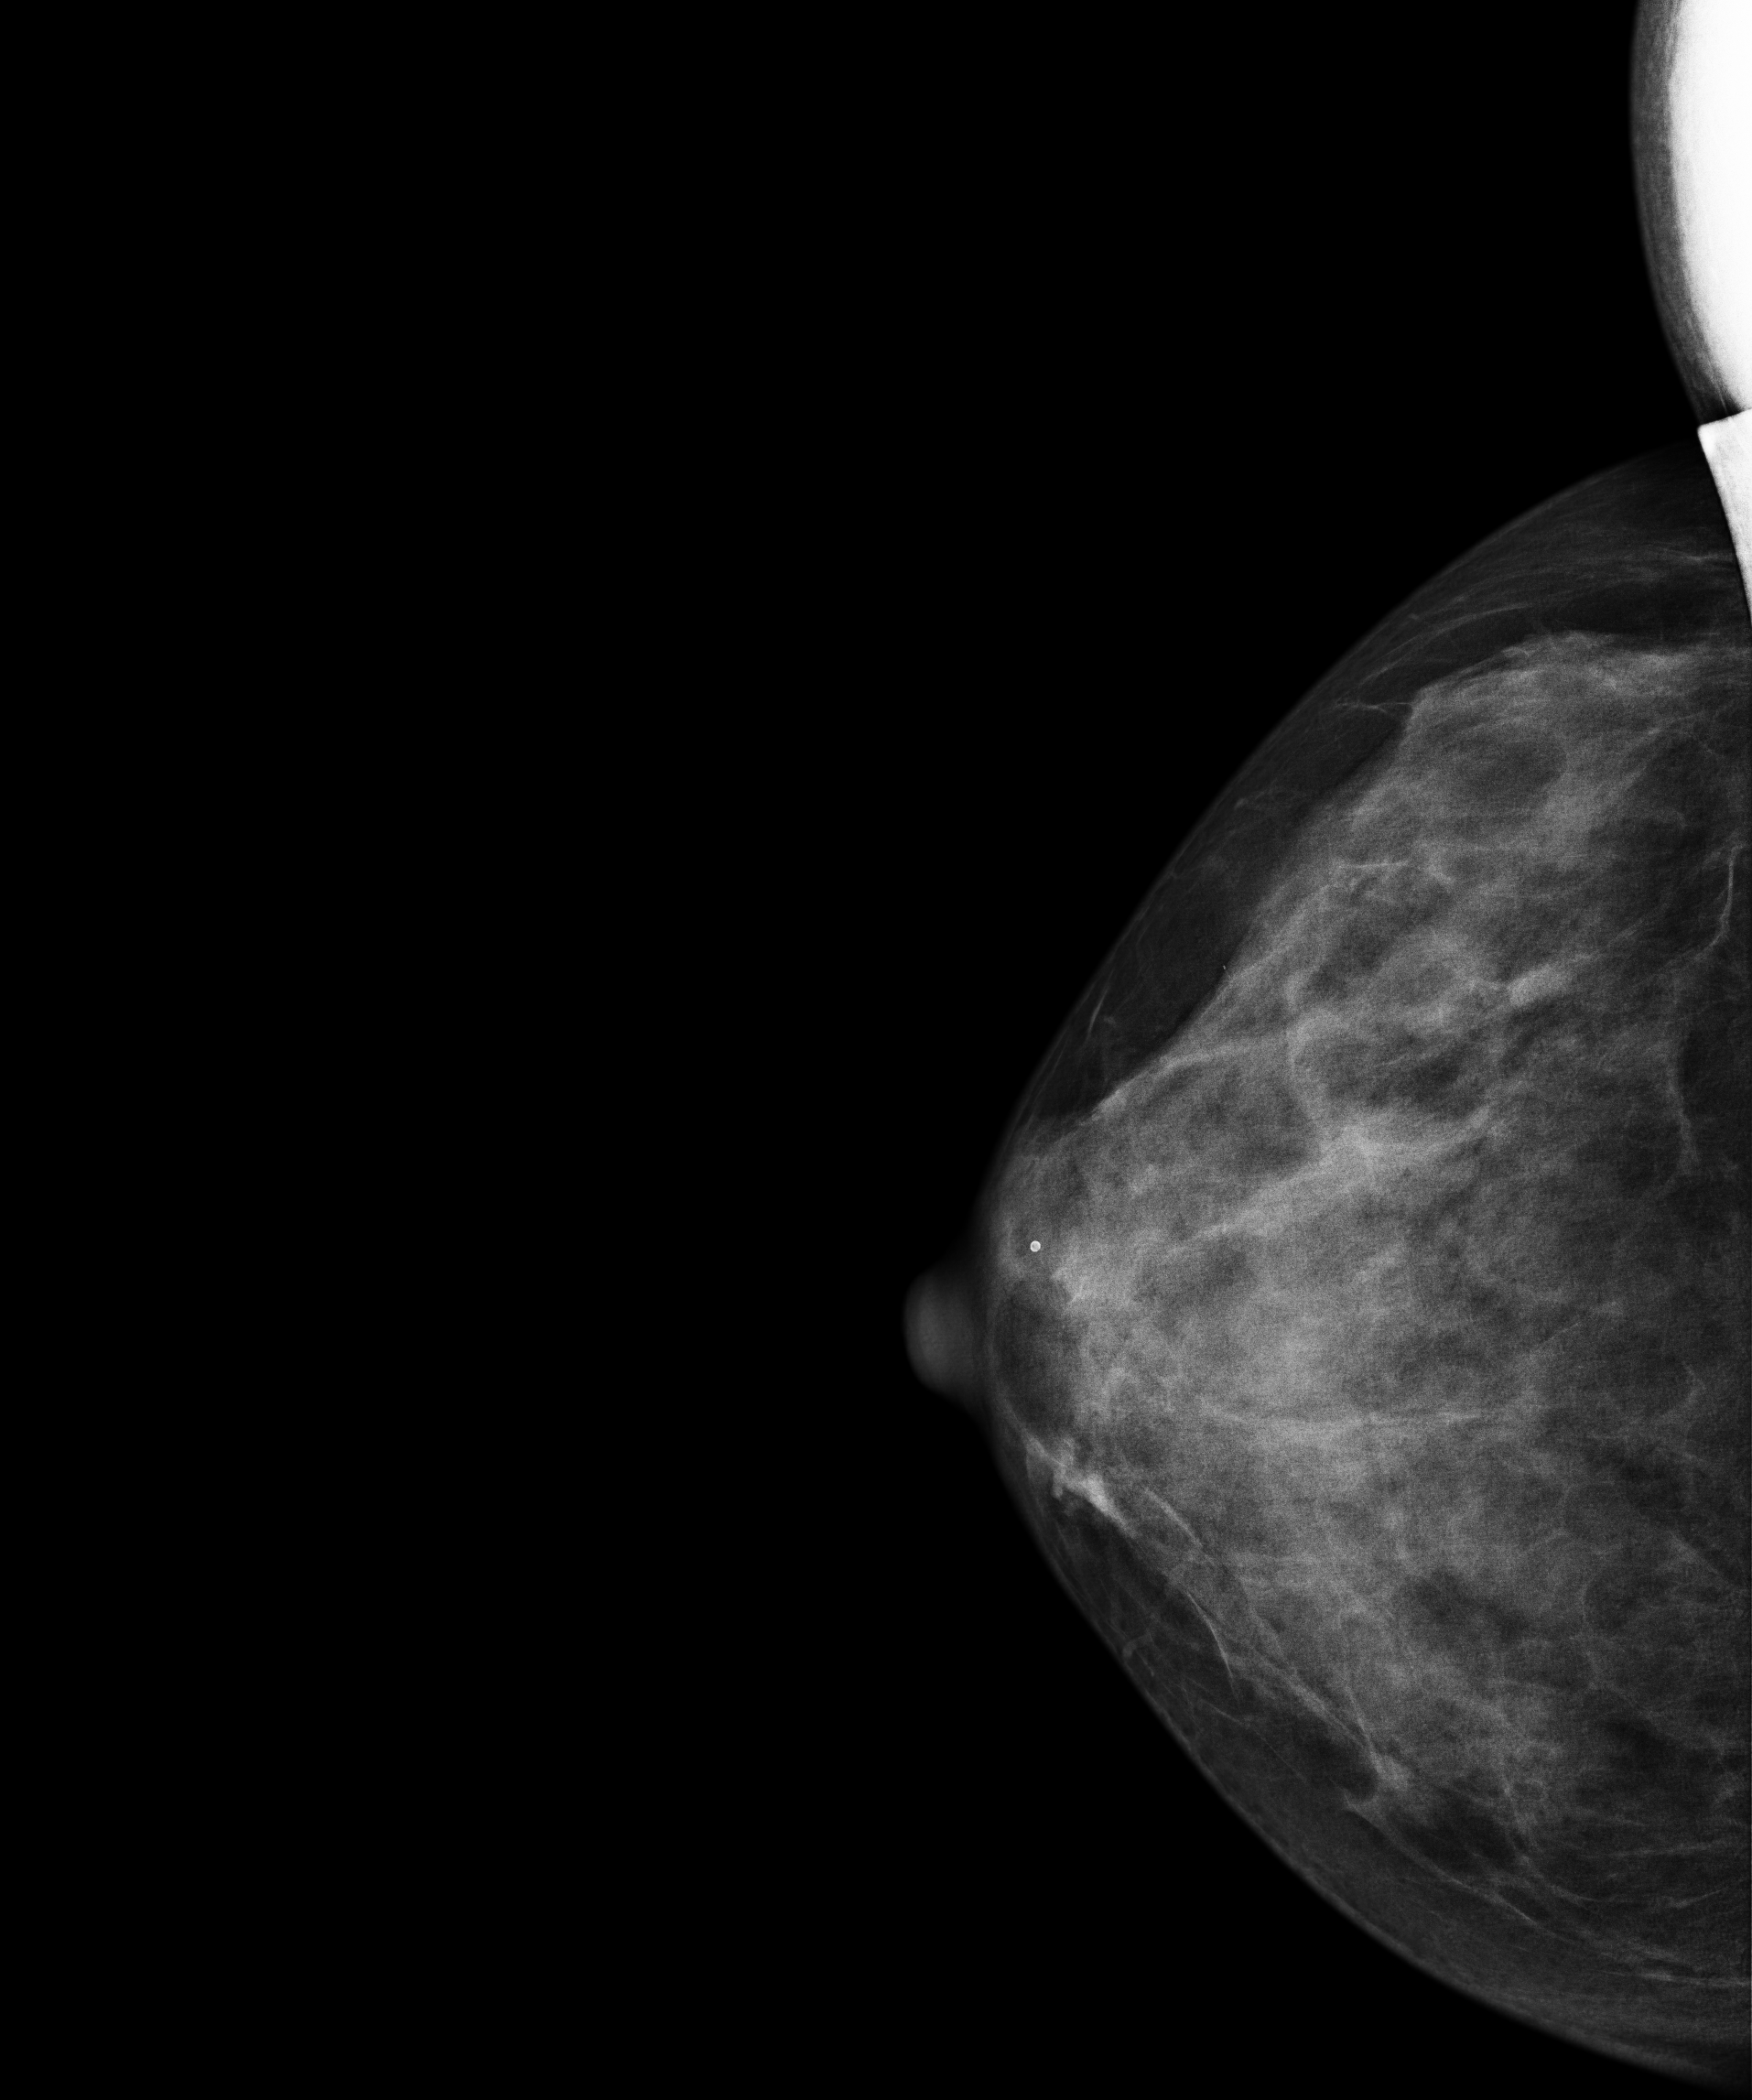
Mammogram — right CC. 43-year-old patient.
Contralateral breast — no documented abnormality on this side.